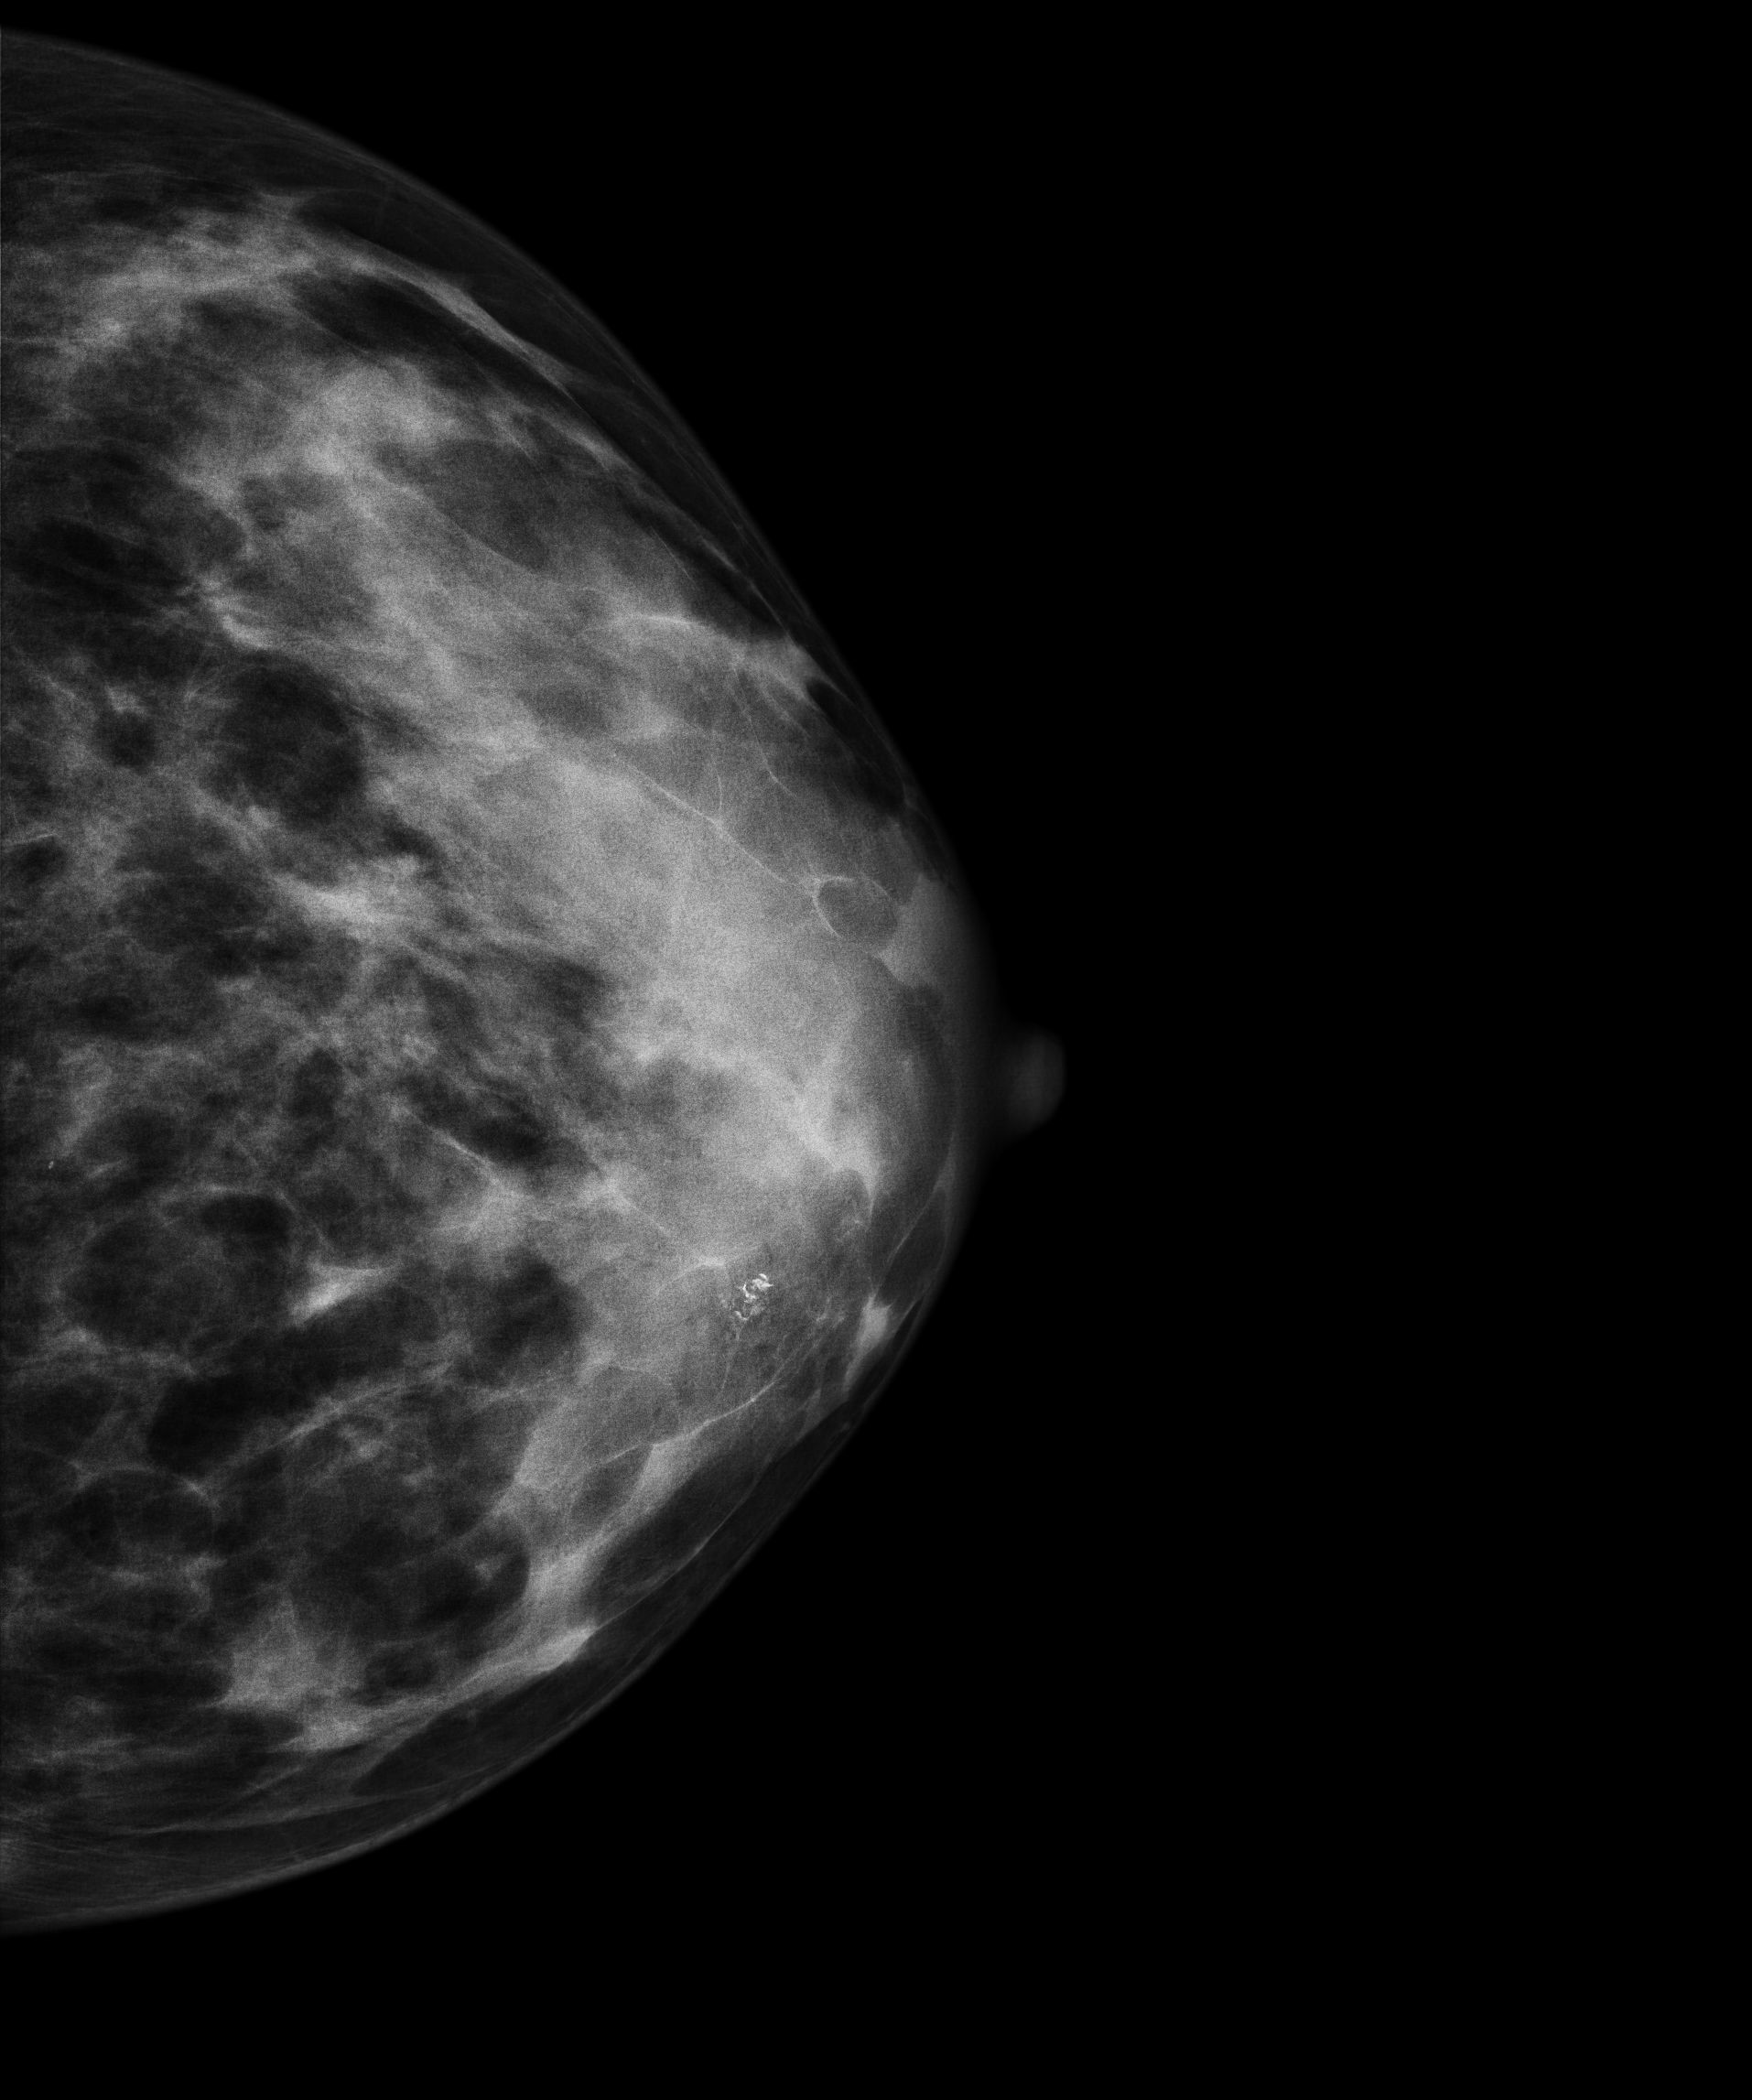
Mammogram — left CC. 37 y/o patient.
This breast has calcifications, pathology-confirmed benign.